Digital mammography. Right breast, cranio-caudal projection. 44 y/o patient.
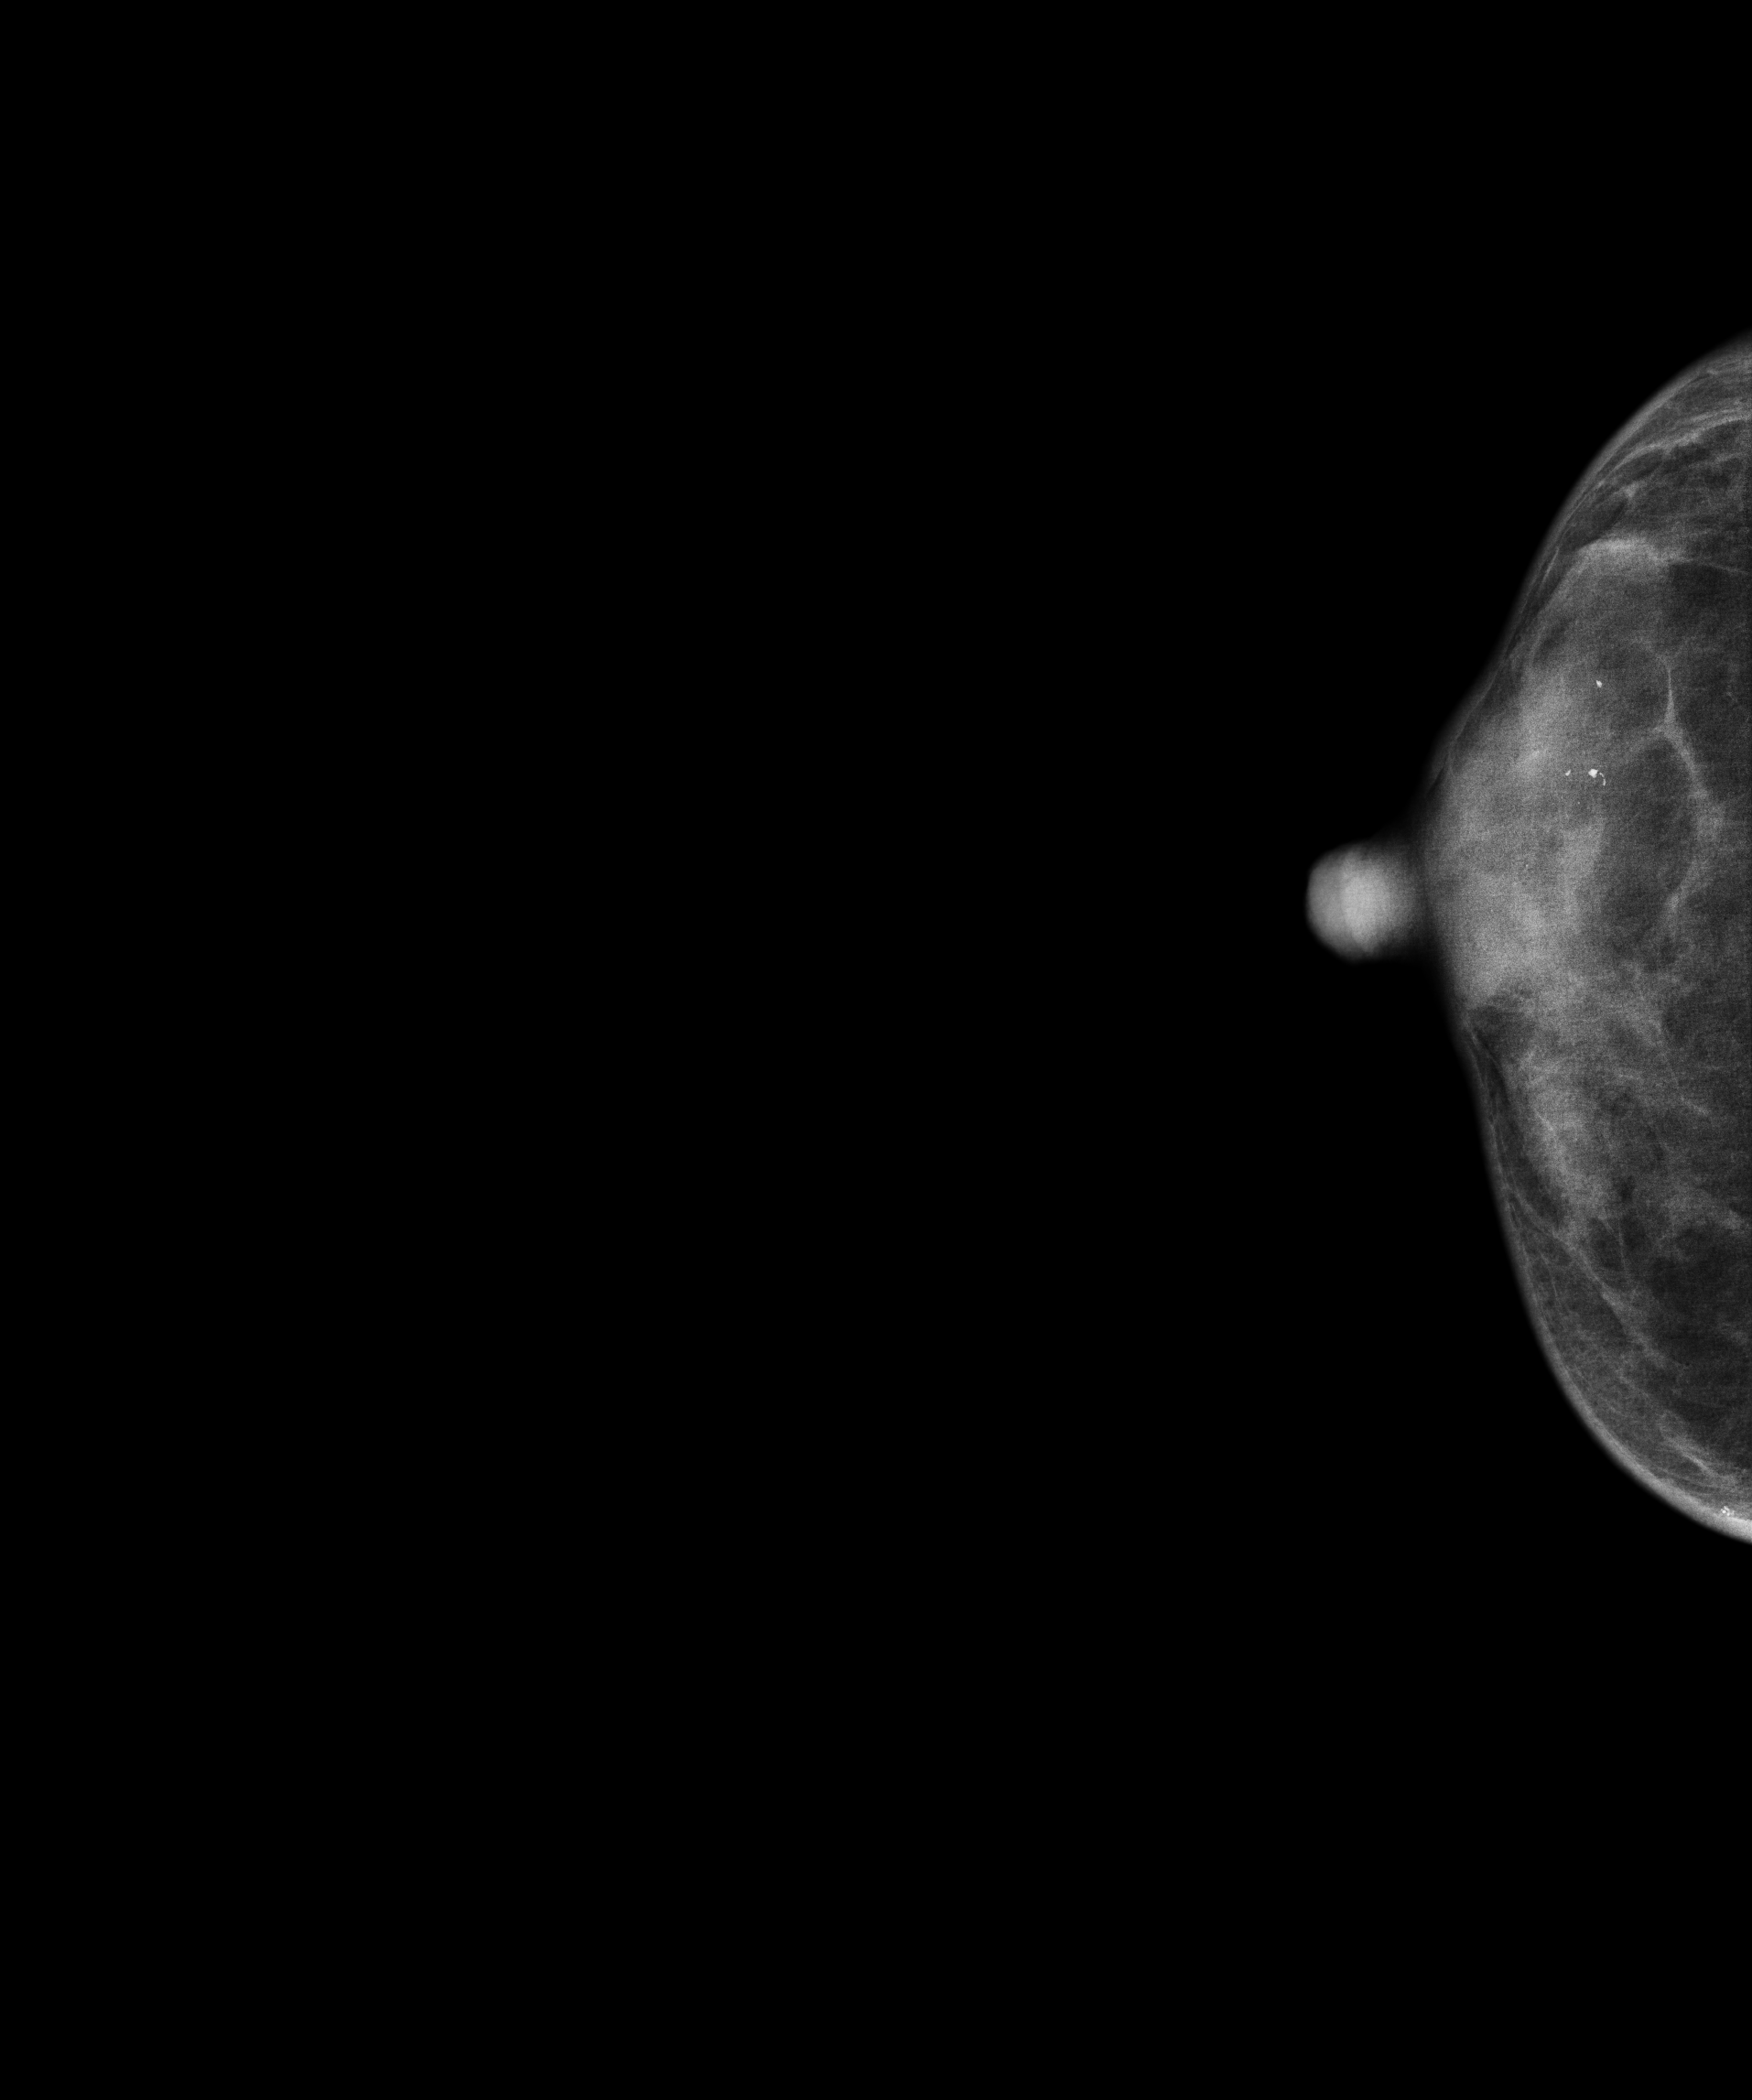
This breast has calcifications, biopsy-confirmed benign.